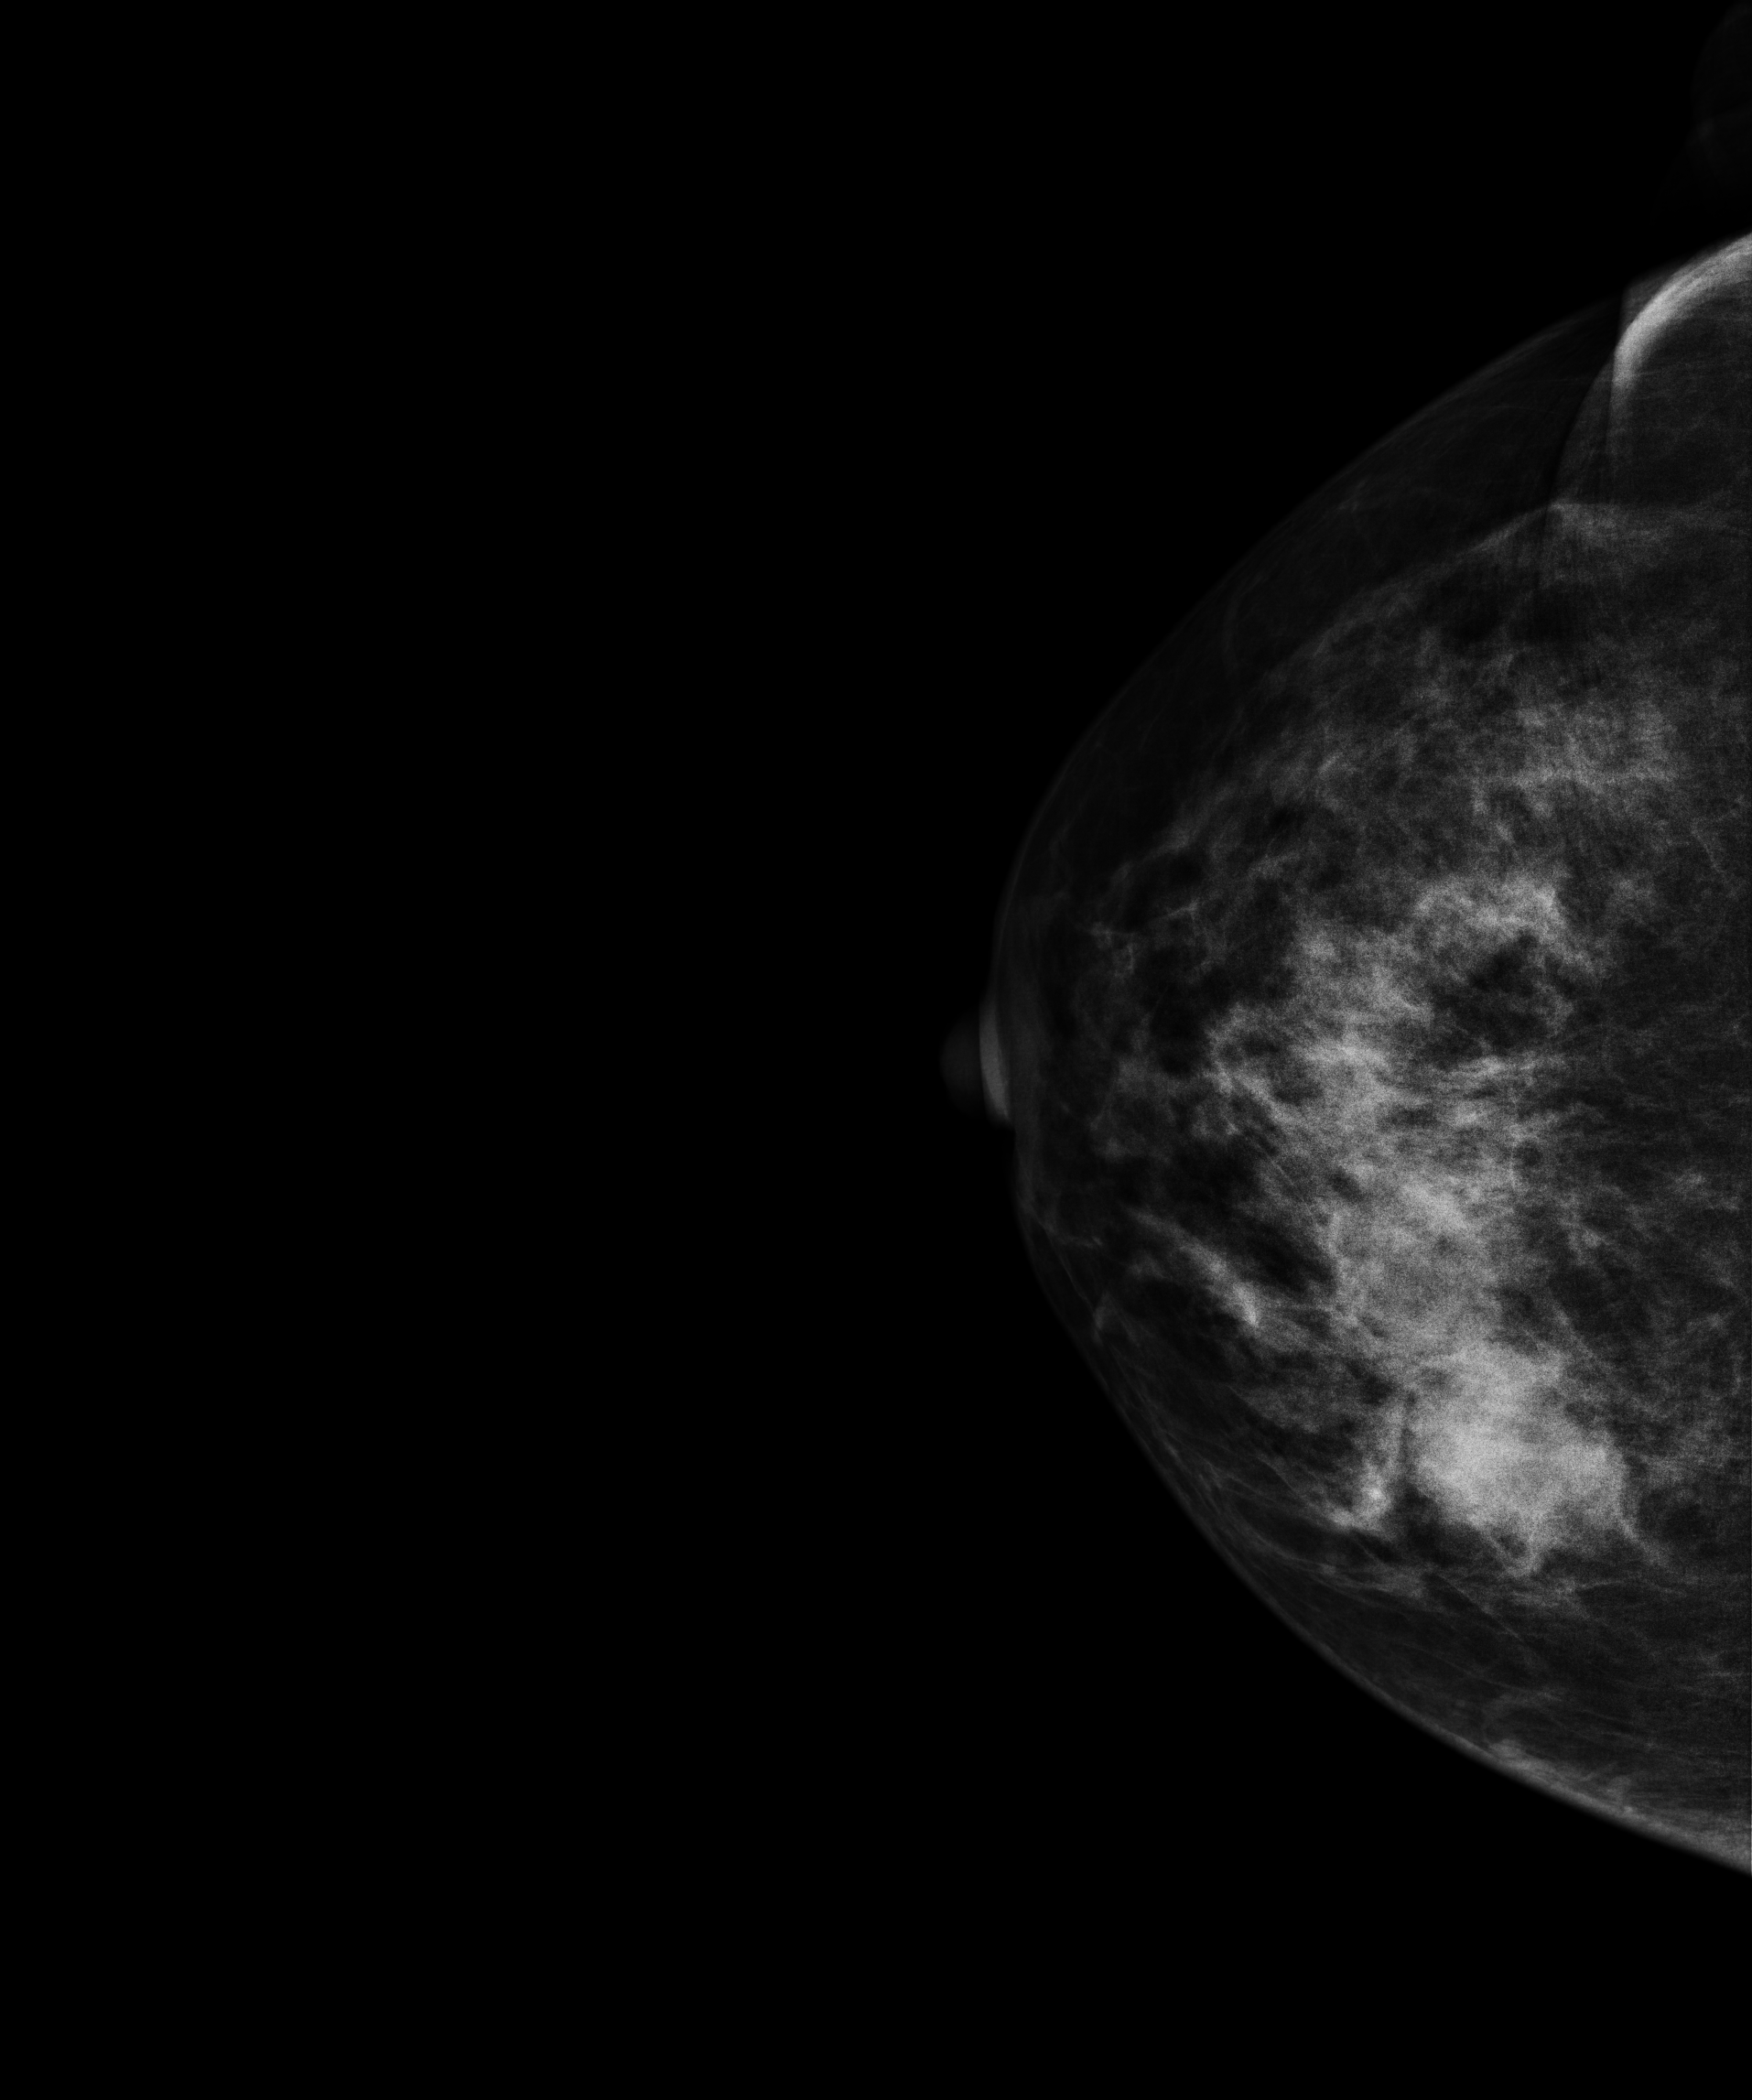
CC mammogram of the right breast. Patient age 43.
This breast has a mass, histologically confirmed malignant. Molecular subtype: luminal B.